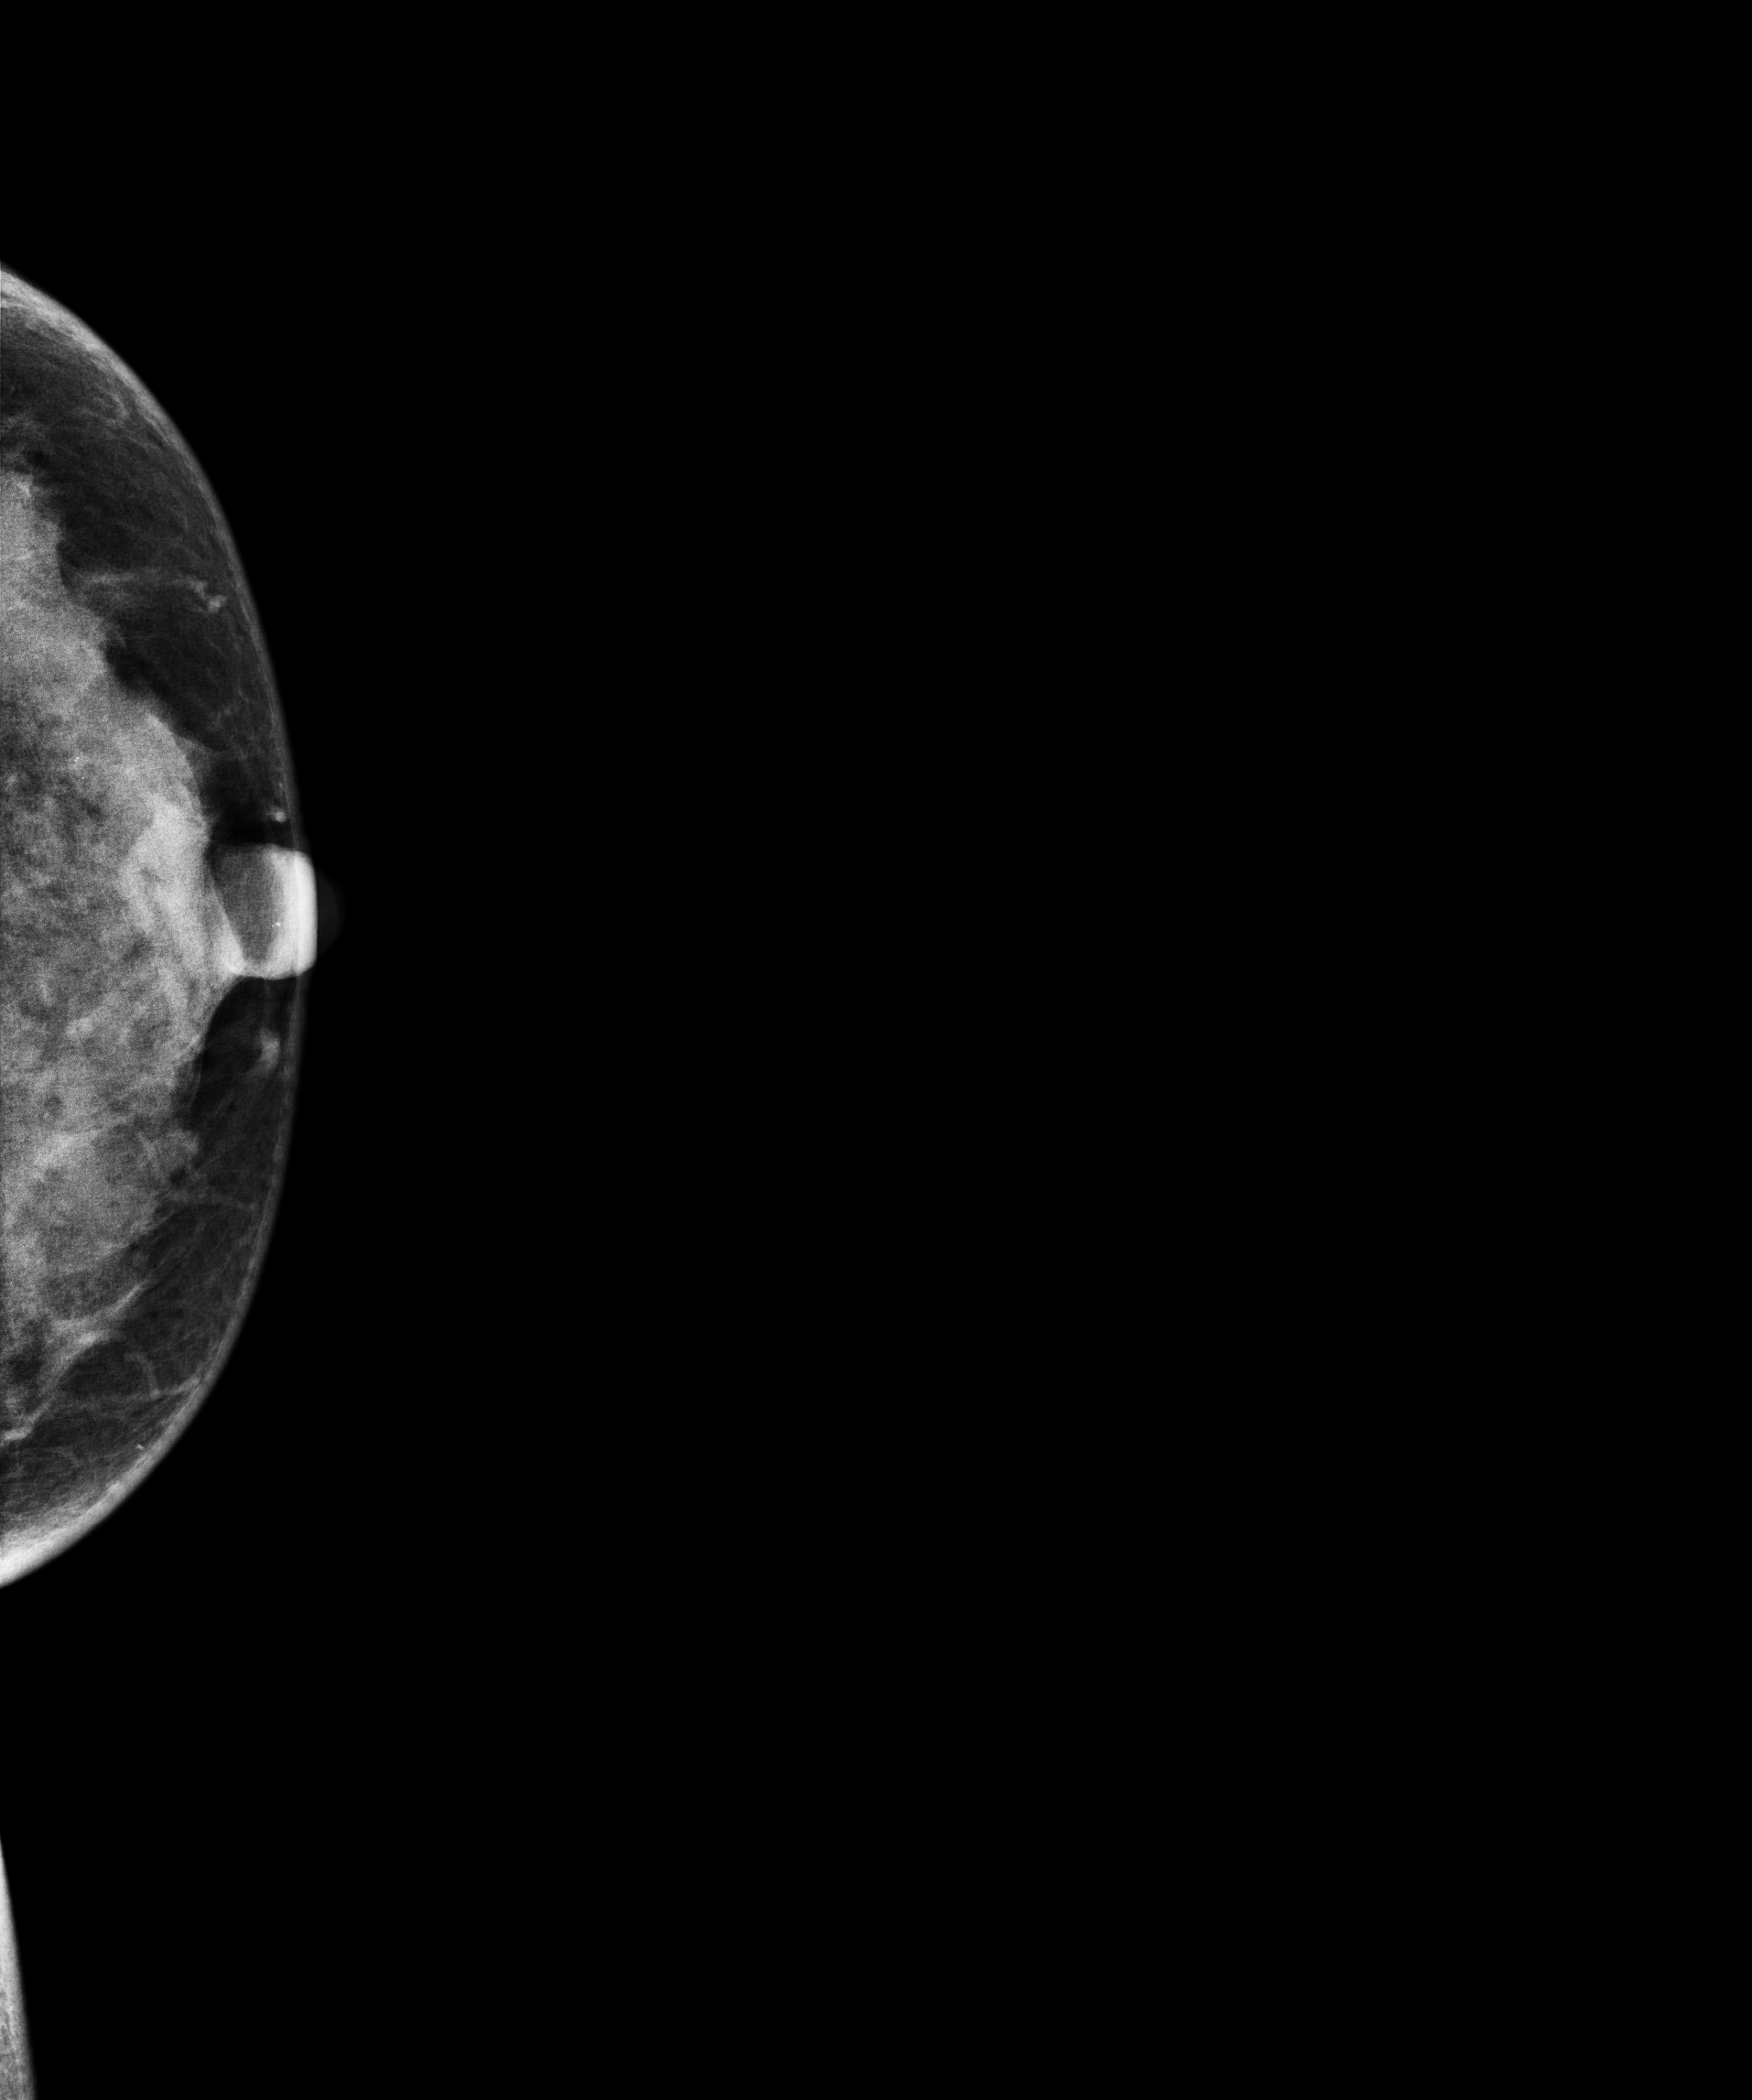
Mammogram — left CC. 35 y/o patient.
This breast has calcifications, biopsy-confirmed benign.